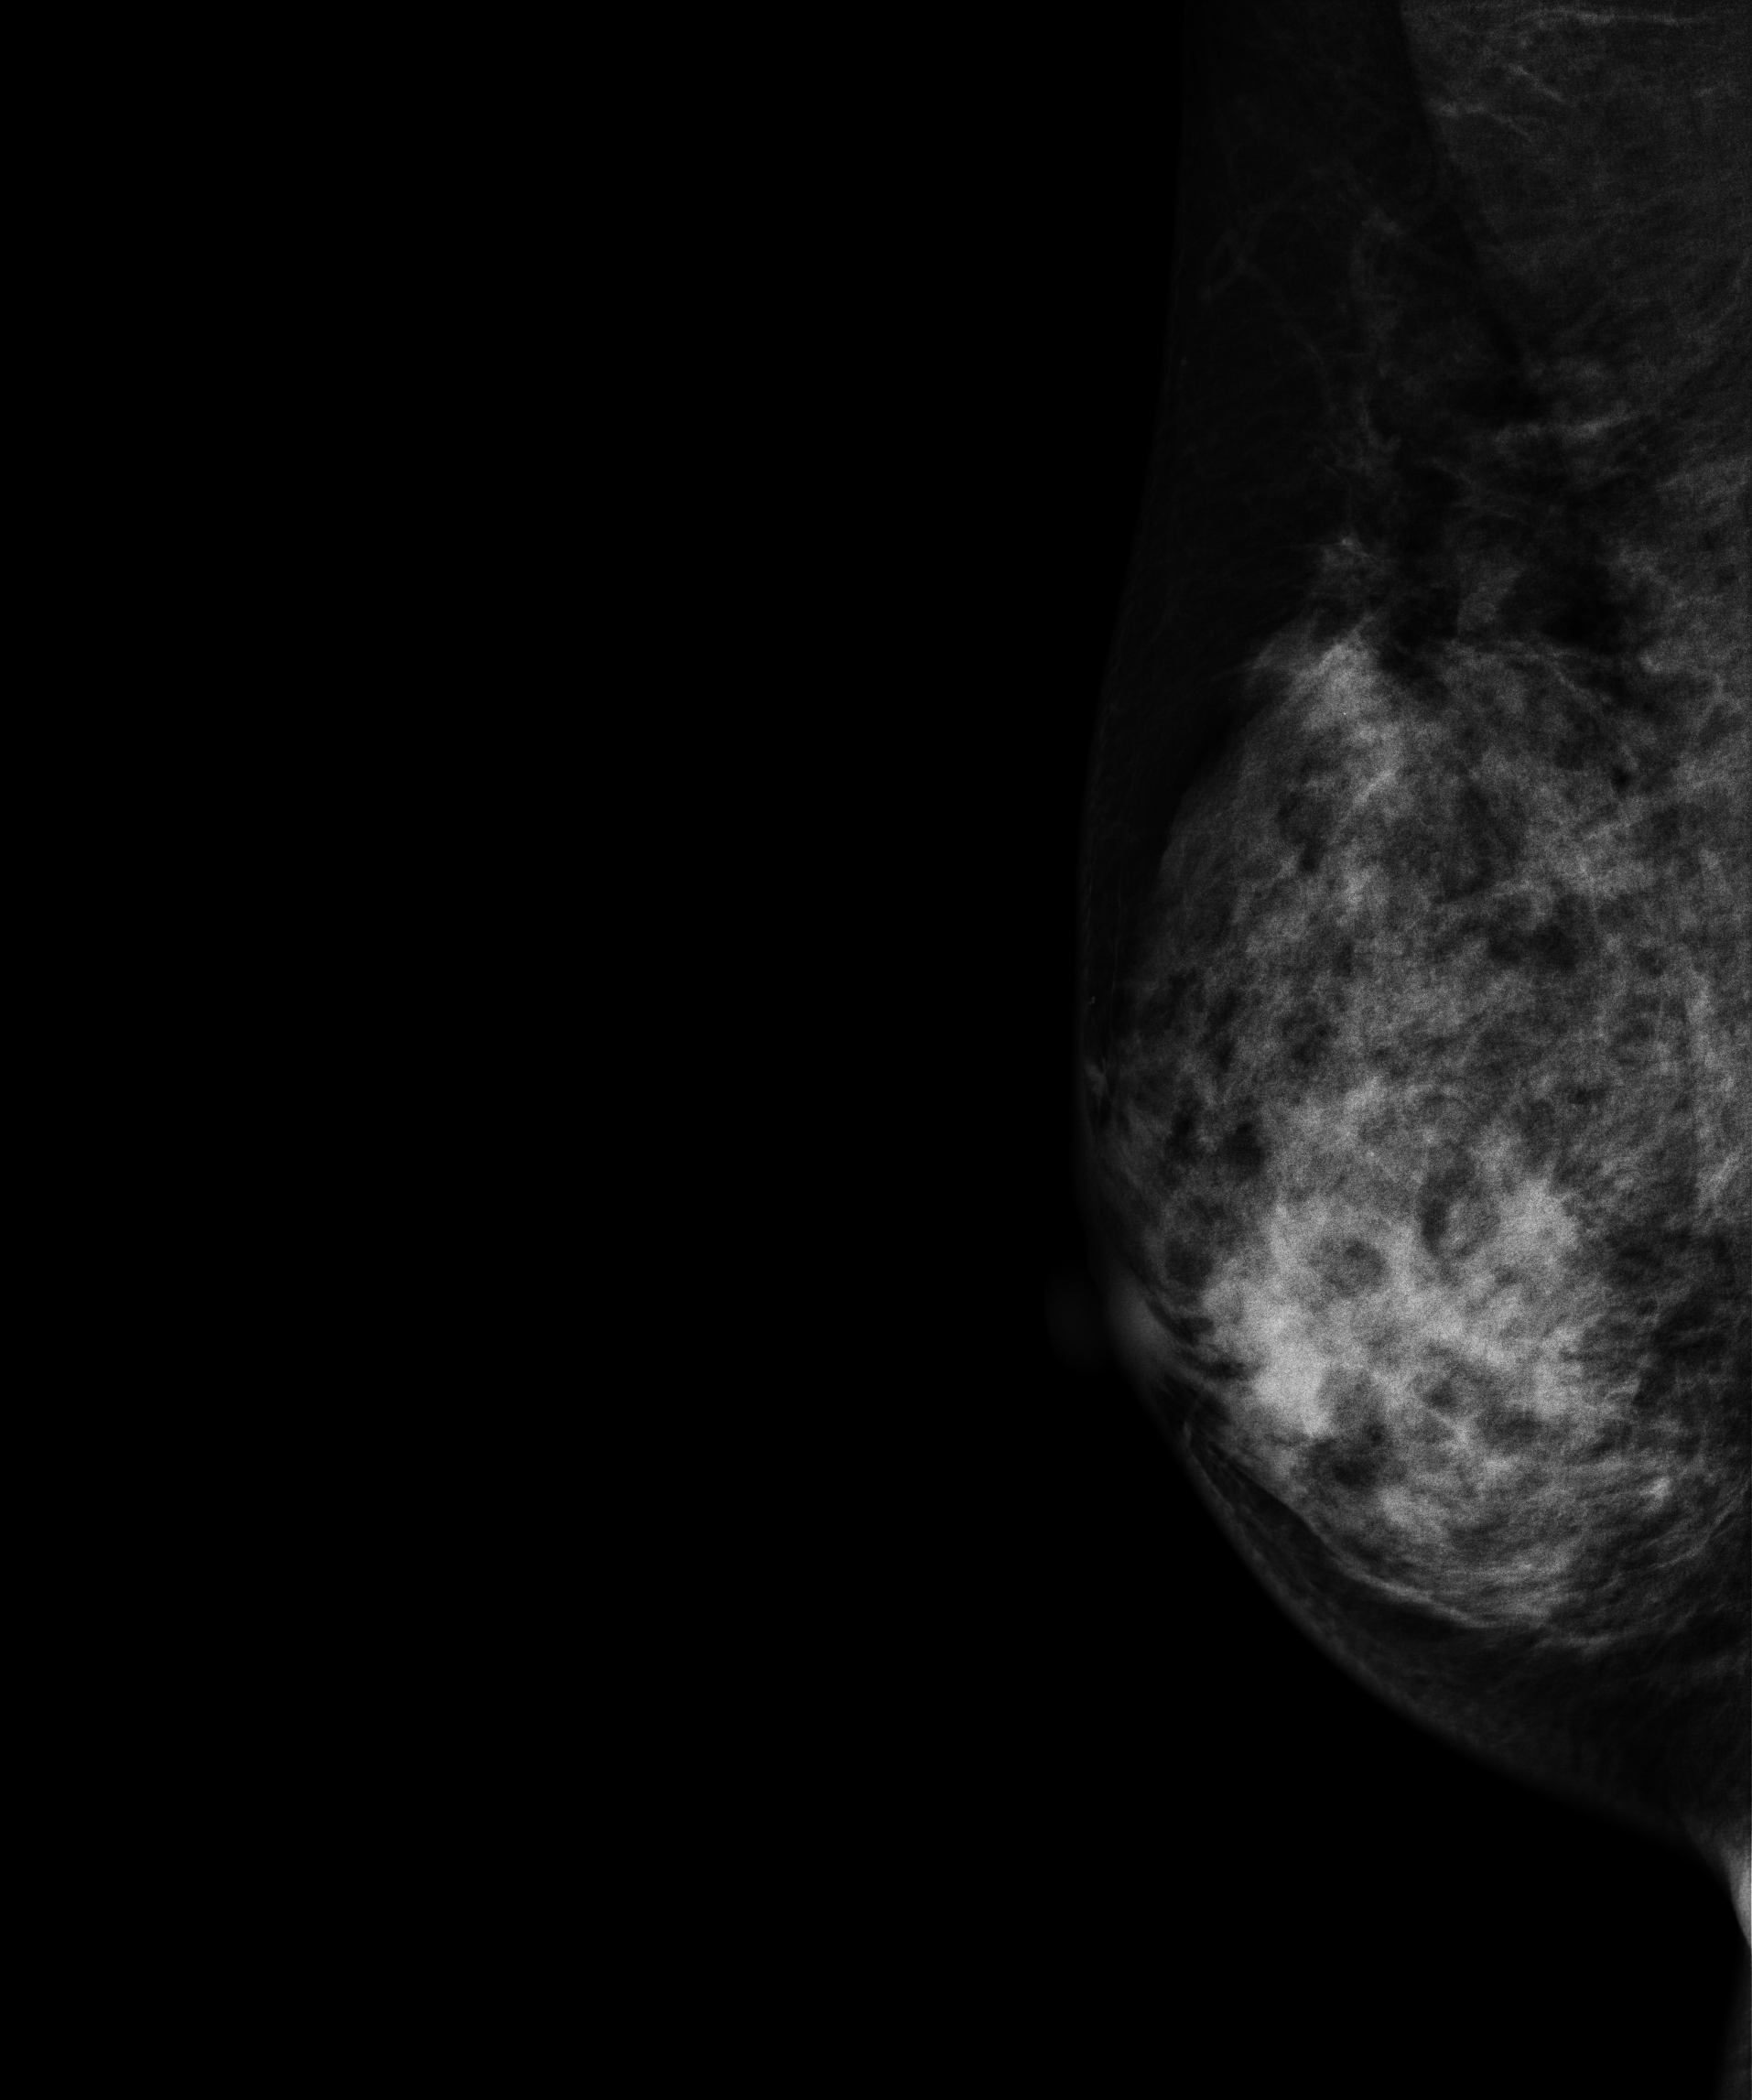
Right-breast mammogram, MLO. 49-year-old patient.
This breast has a mass, biopsy-proven malignant. Molecular subtype: triple-negative.